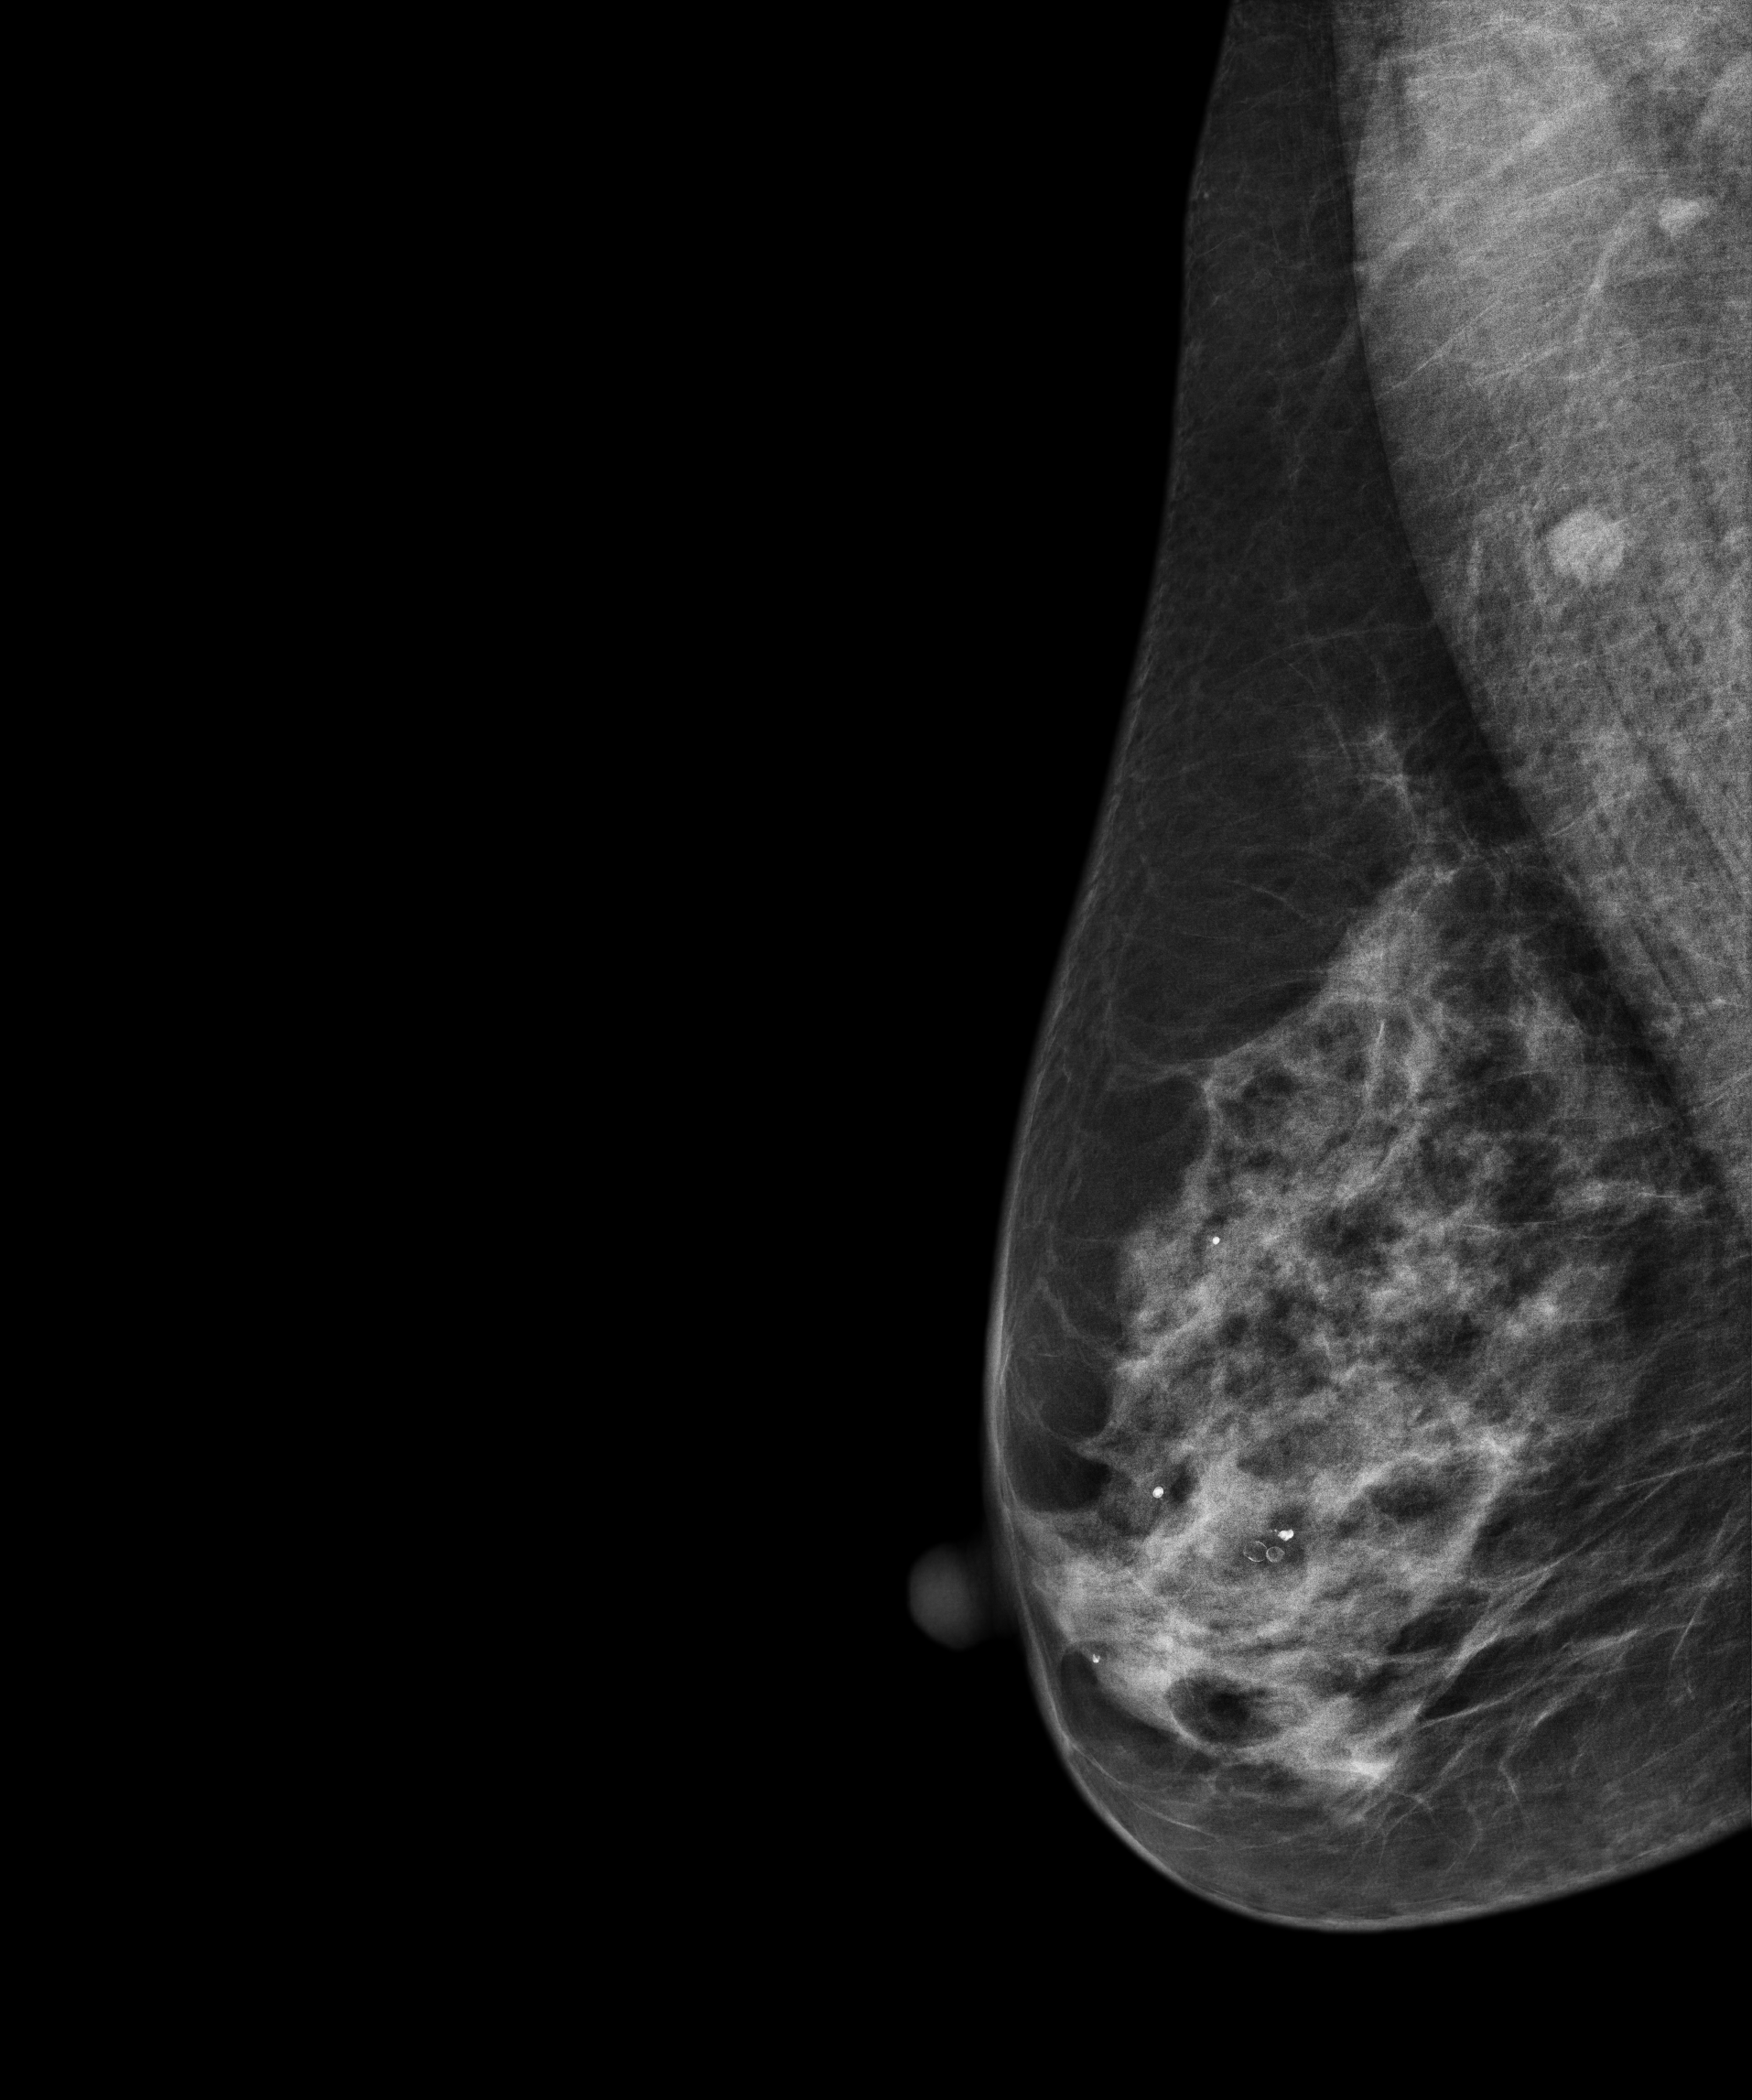
Mammogram, right breast, medio-lateral oblique view. 48-year-old patient.
Contralateral breast — no documented abnormality on this side.